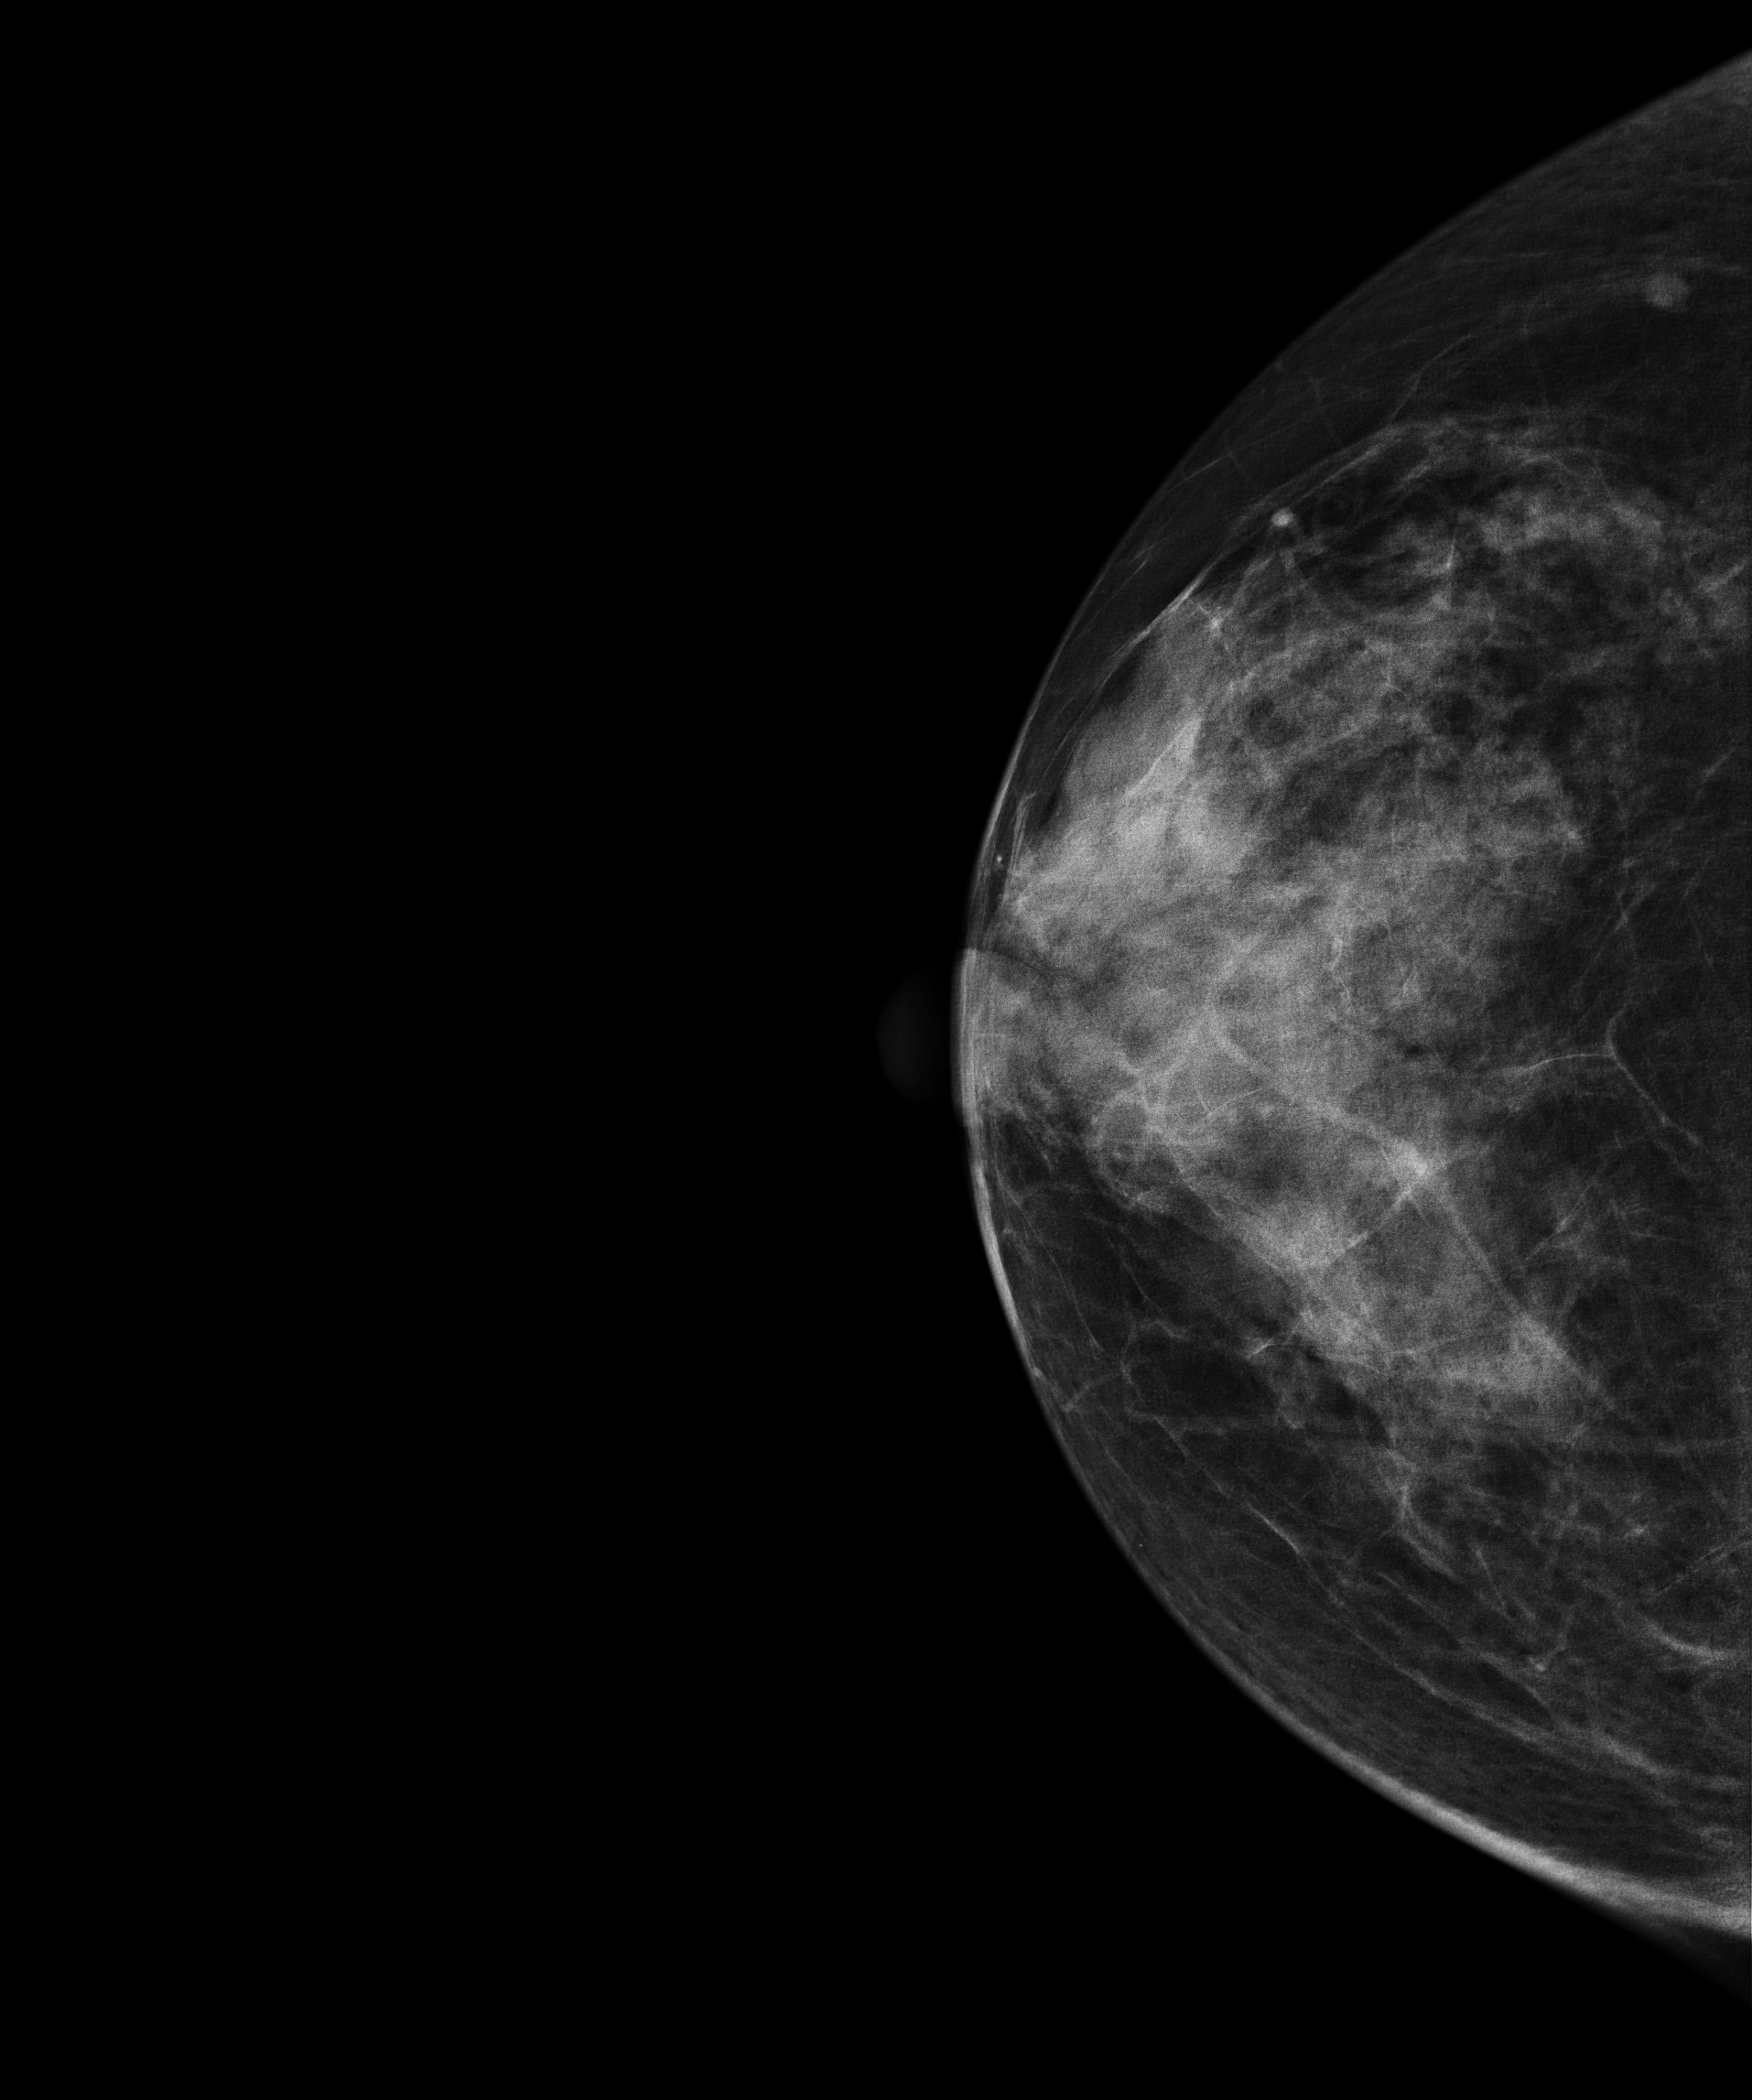
Mammogram, right breast, cranio-caudal view. Patient age 67.
Contralateral breast — no documented abnormality on this side.